Mammogram — right MLO. 37 y/o patient.
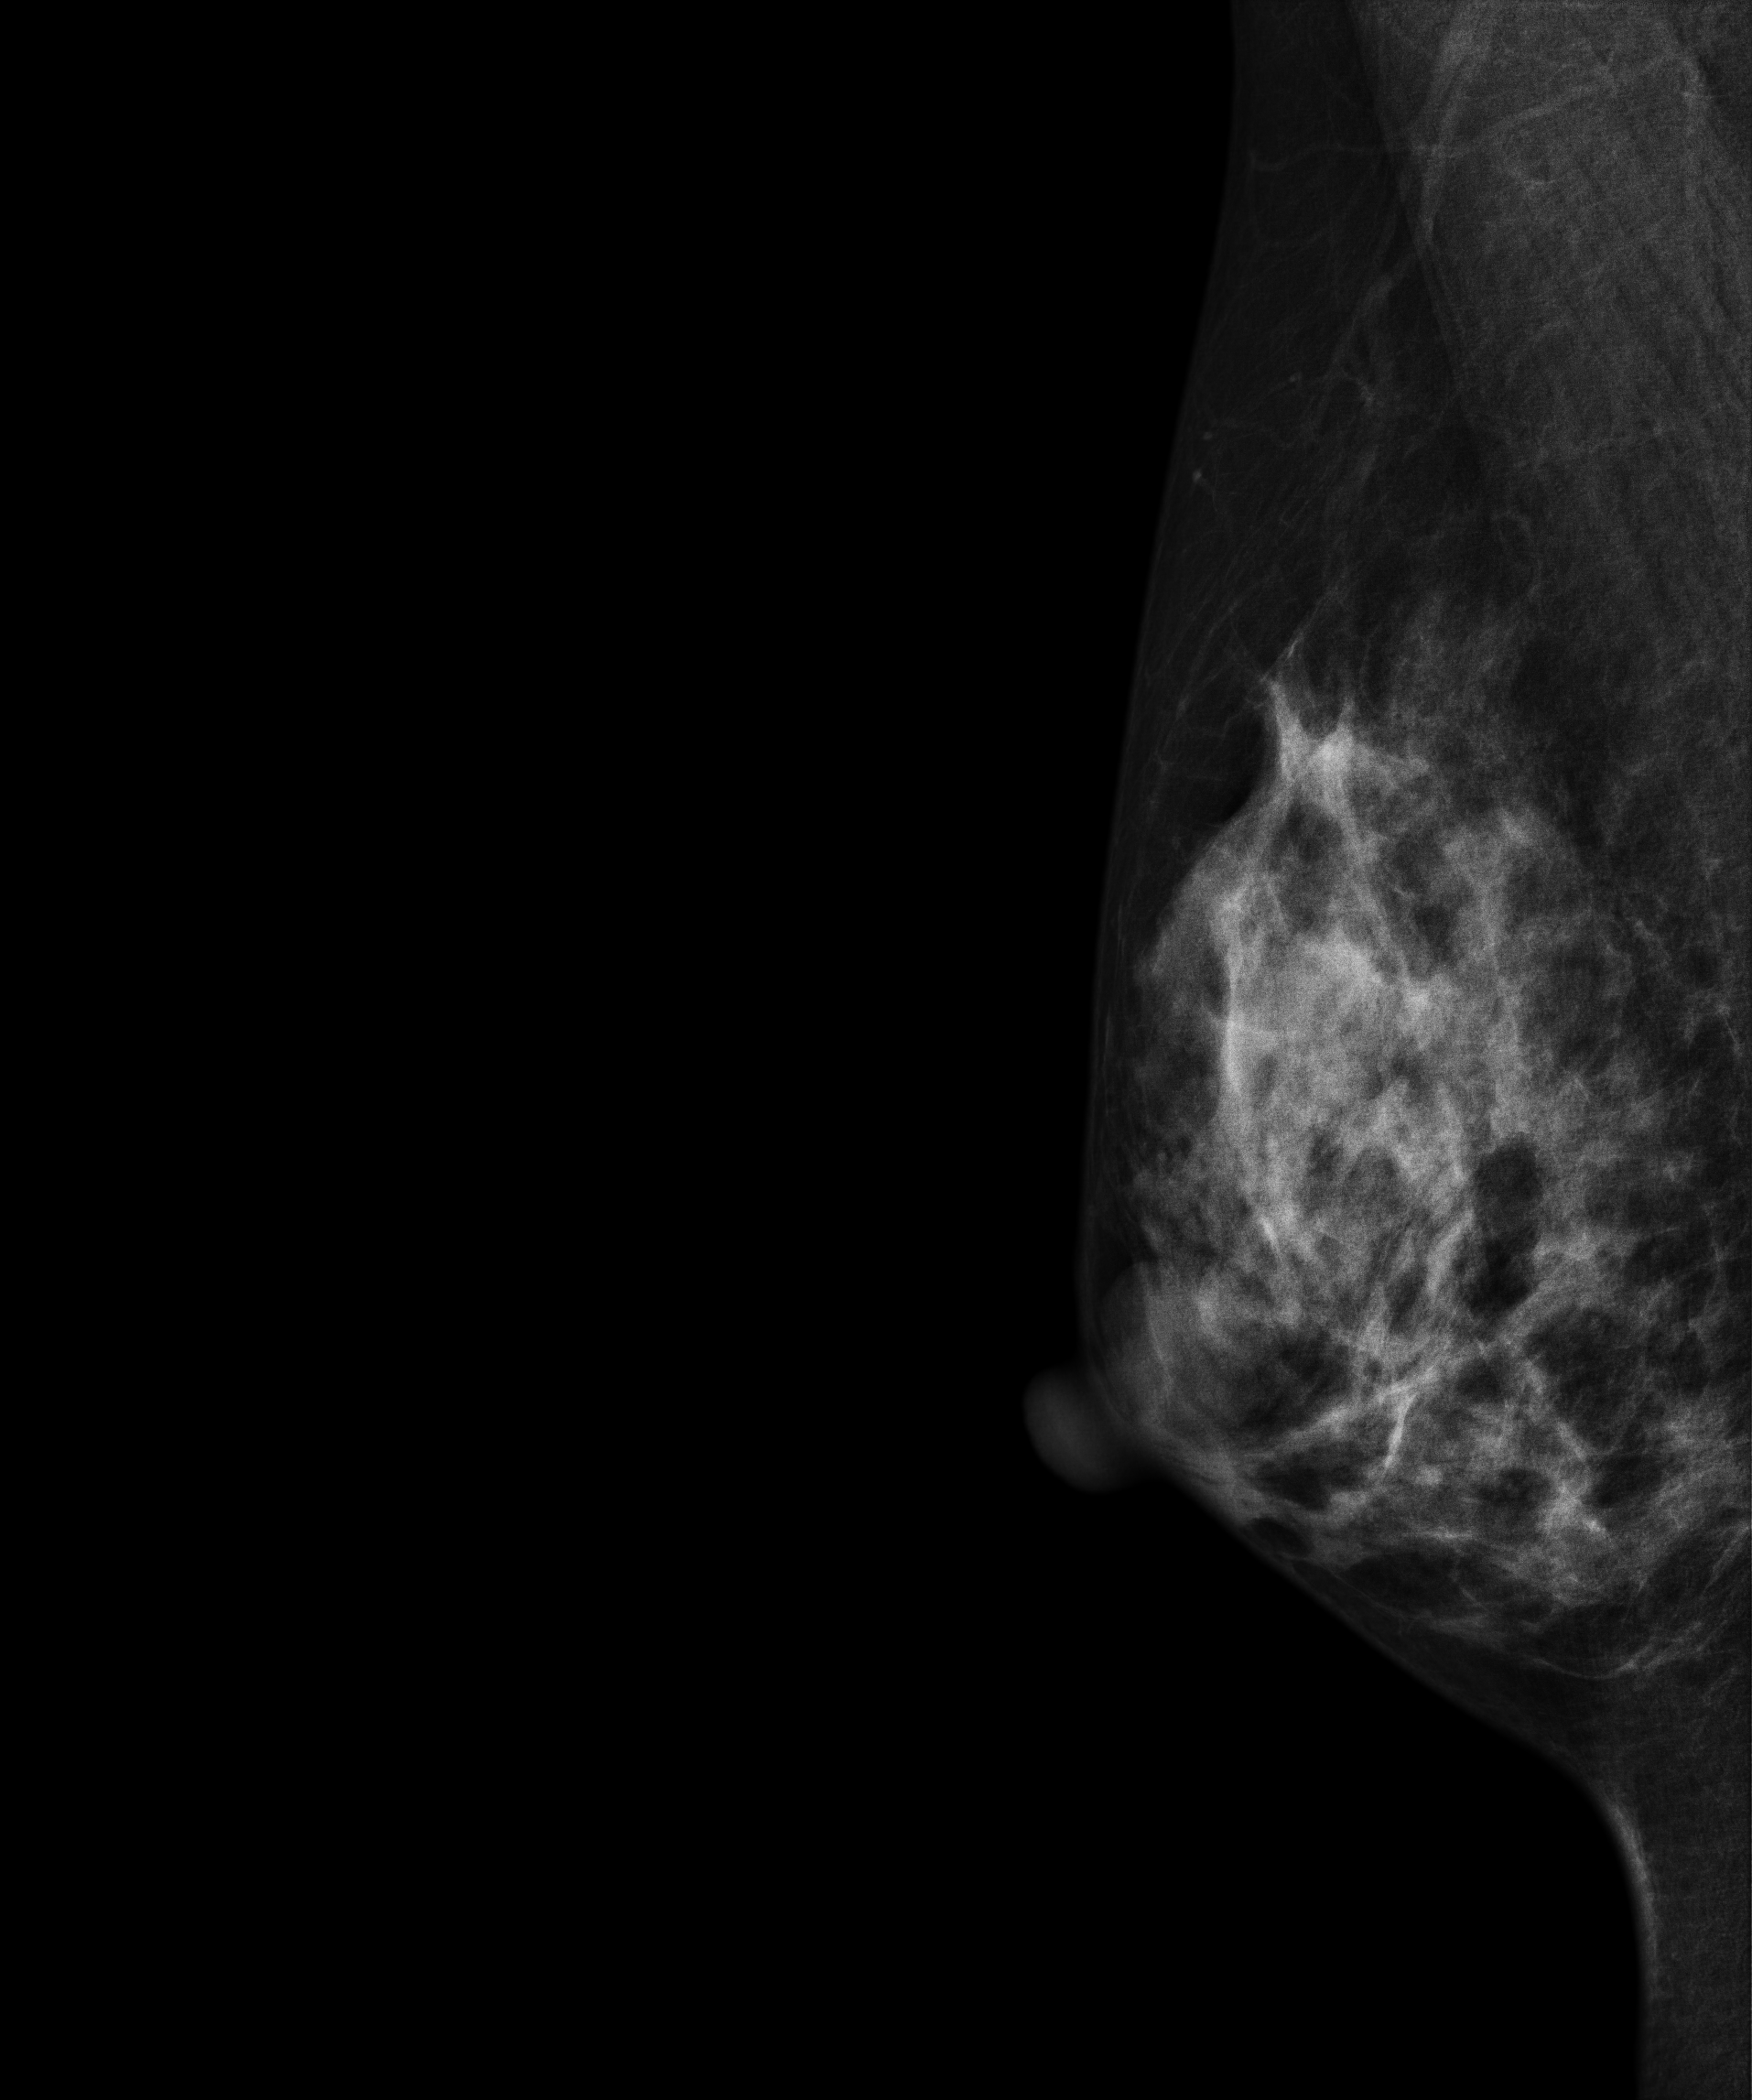
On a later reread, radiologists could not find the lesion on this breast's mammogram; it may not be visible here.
This breast has a mass, pathology-confirmed benign.